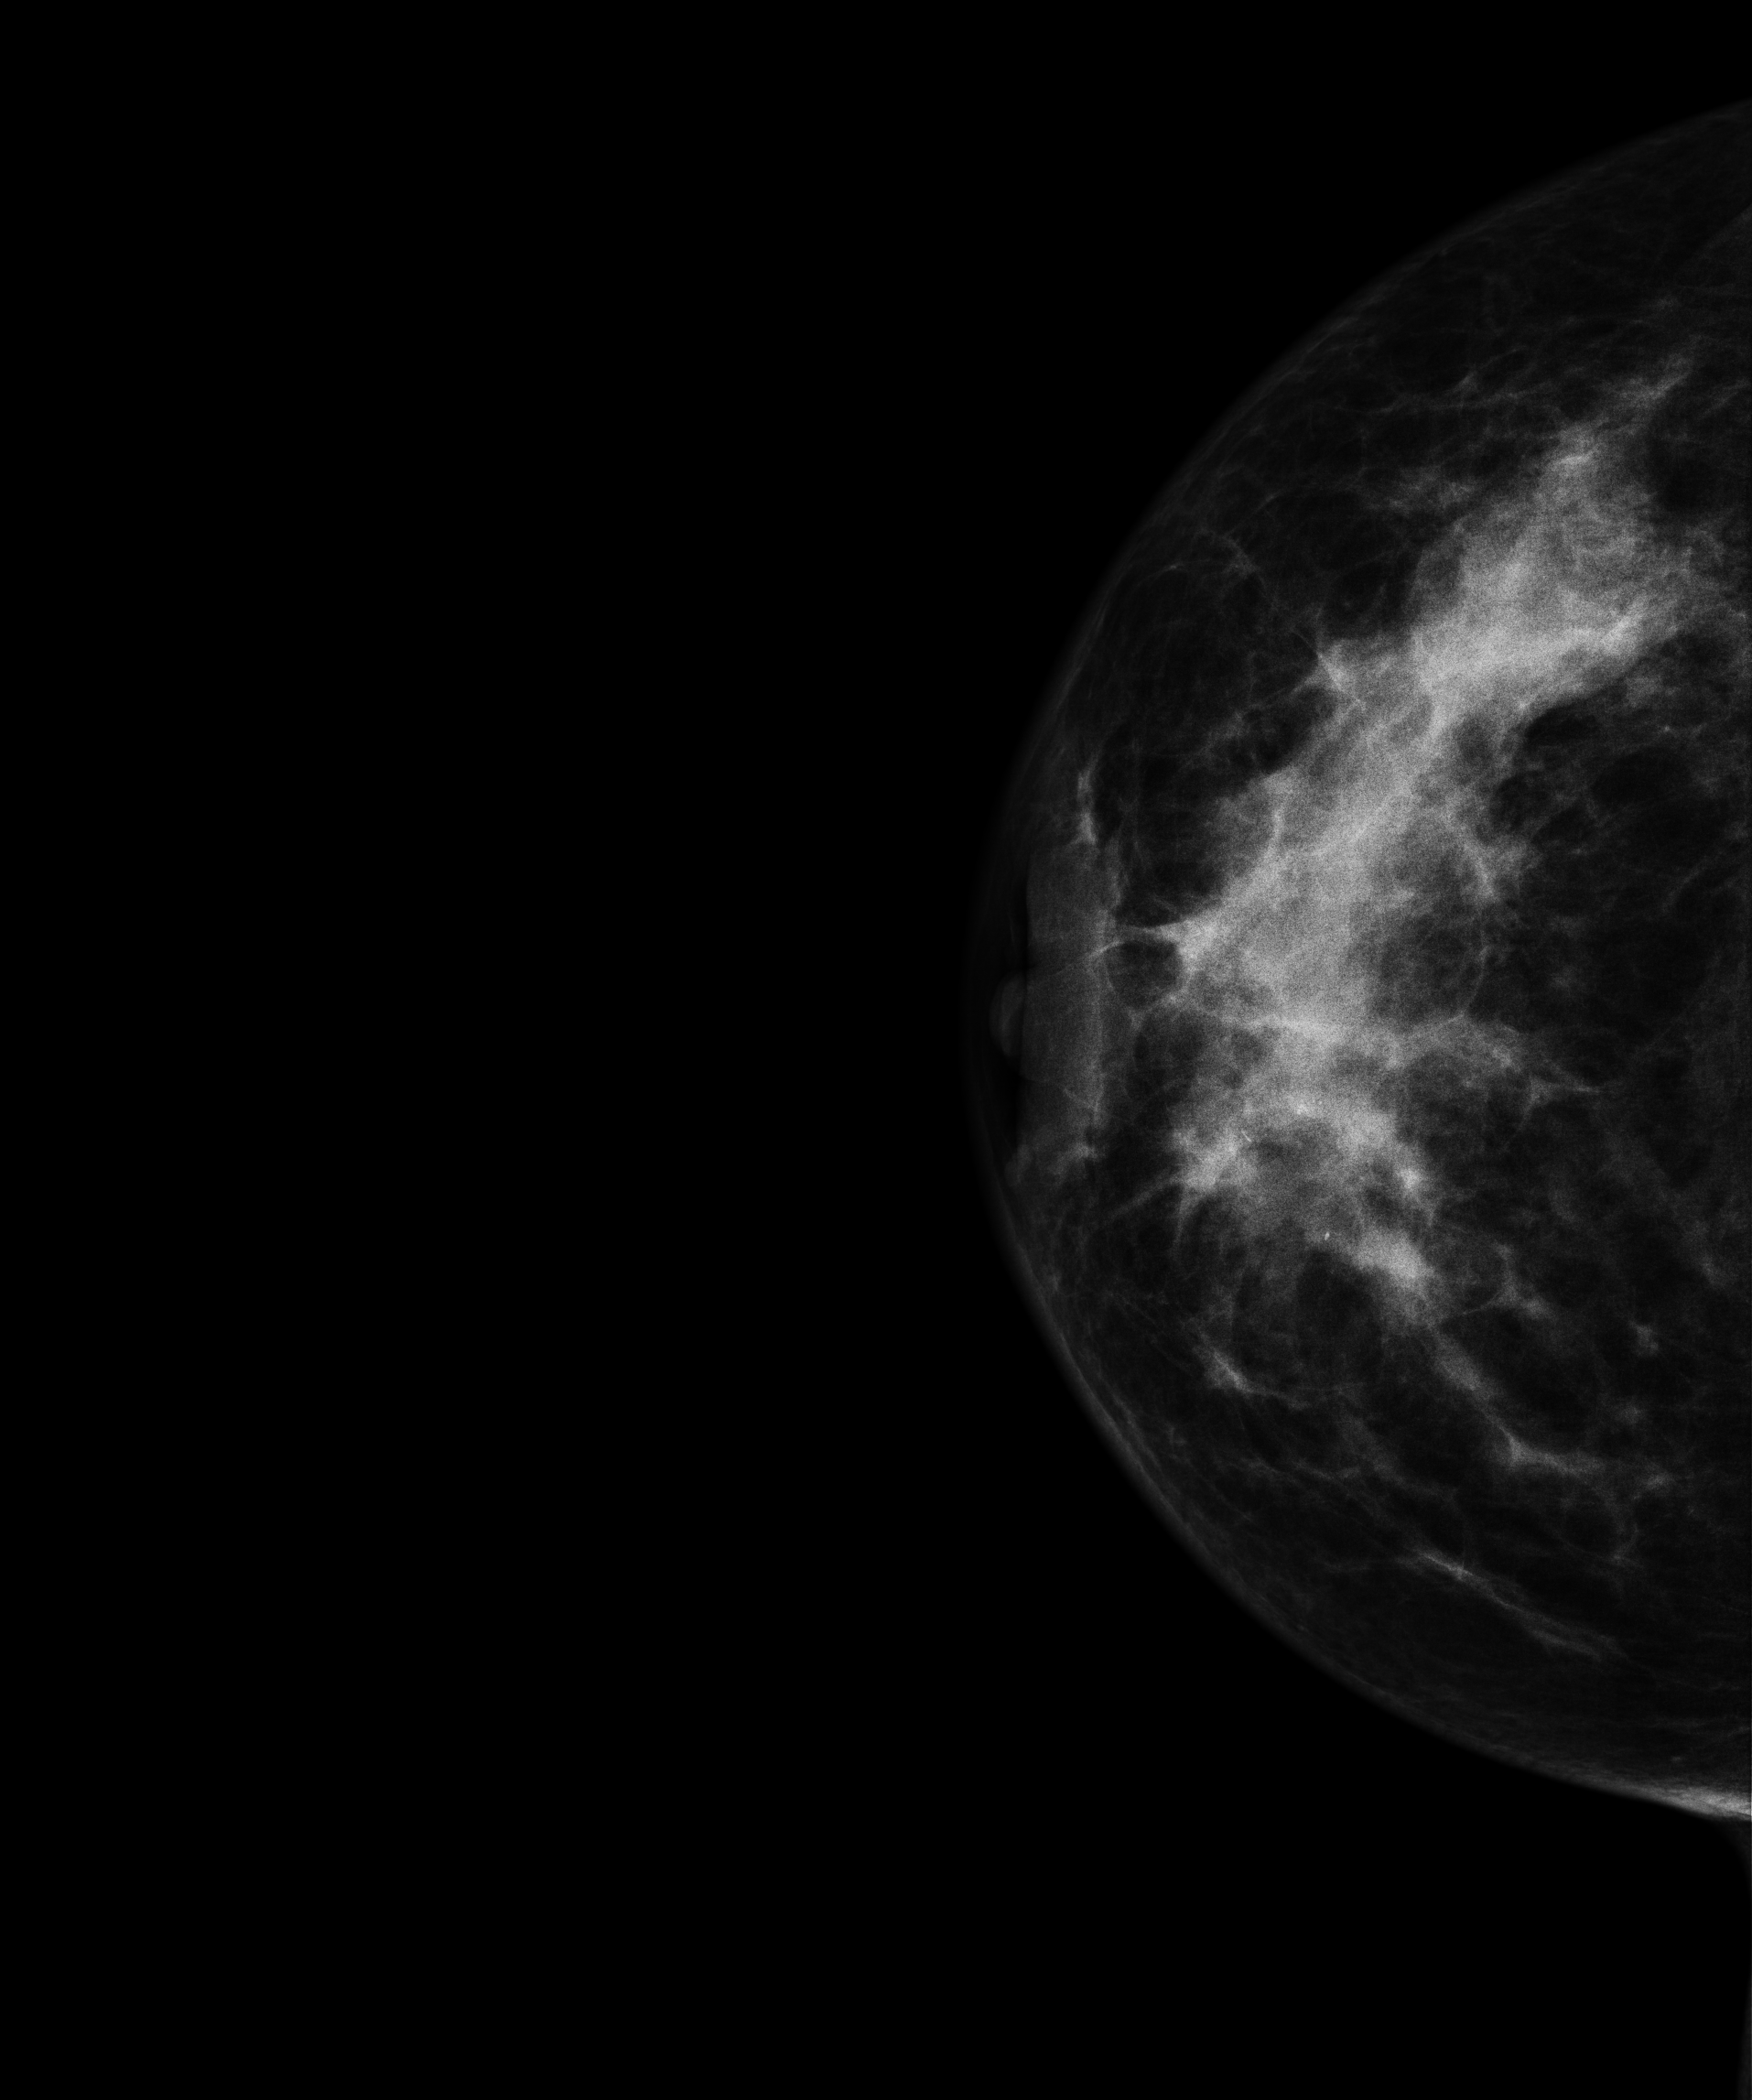
CC mammogram of the right breast. Patient age 52.
This breast has a mass and calcifications, biopsy-confirmed malignant.